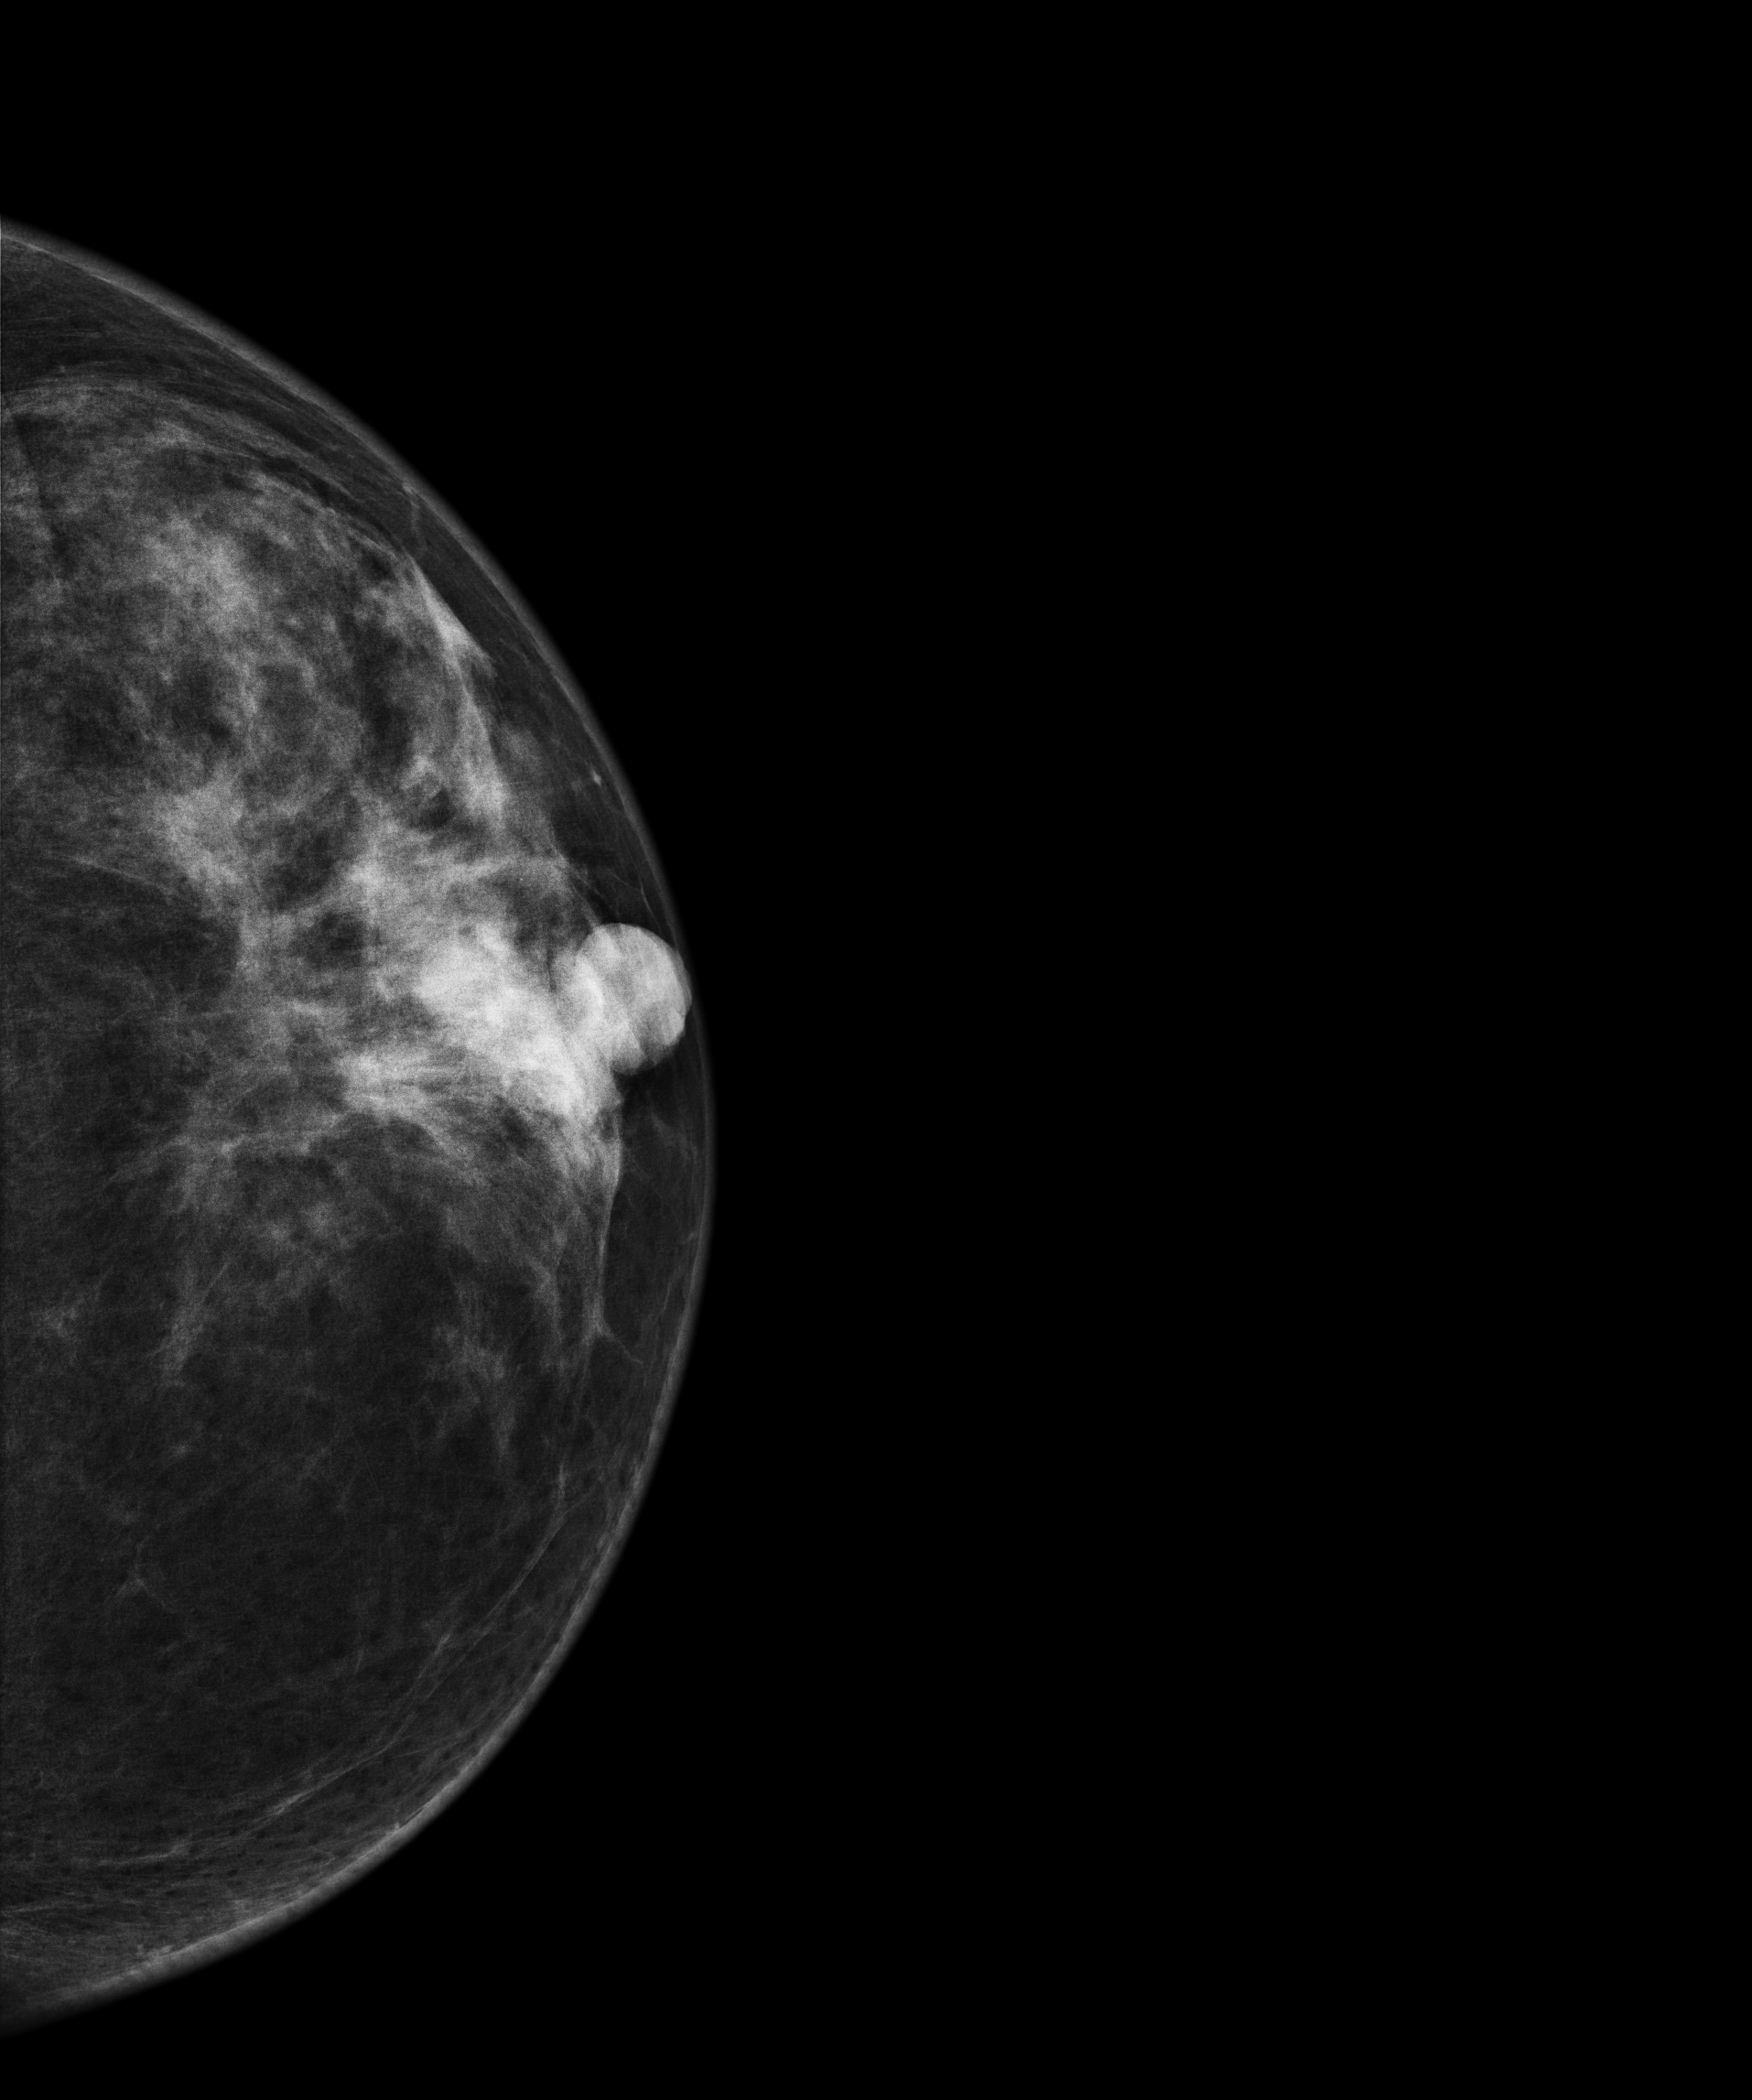
Mammogram — left CC. 43-year-old patient.
This breast has a mass, histologically confirmed benign.